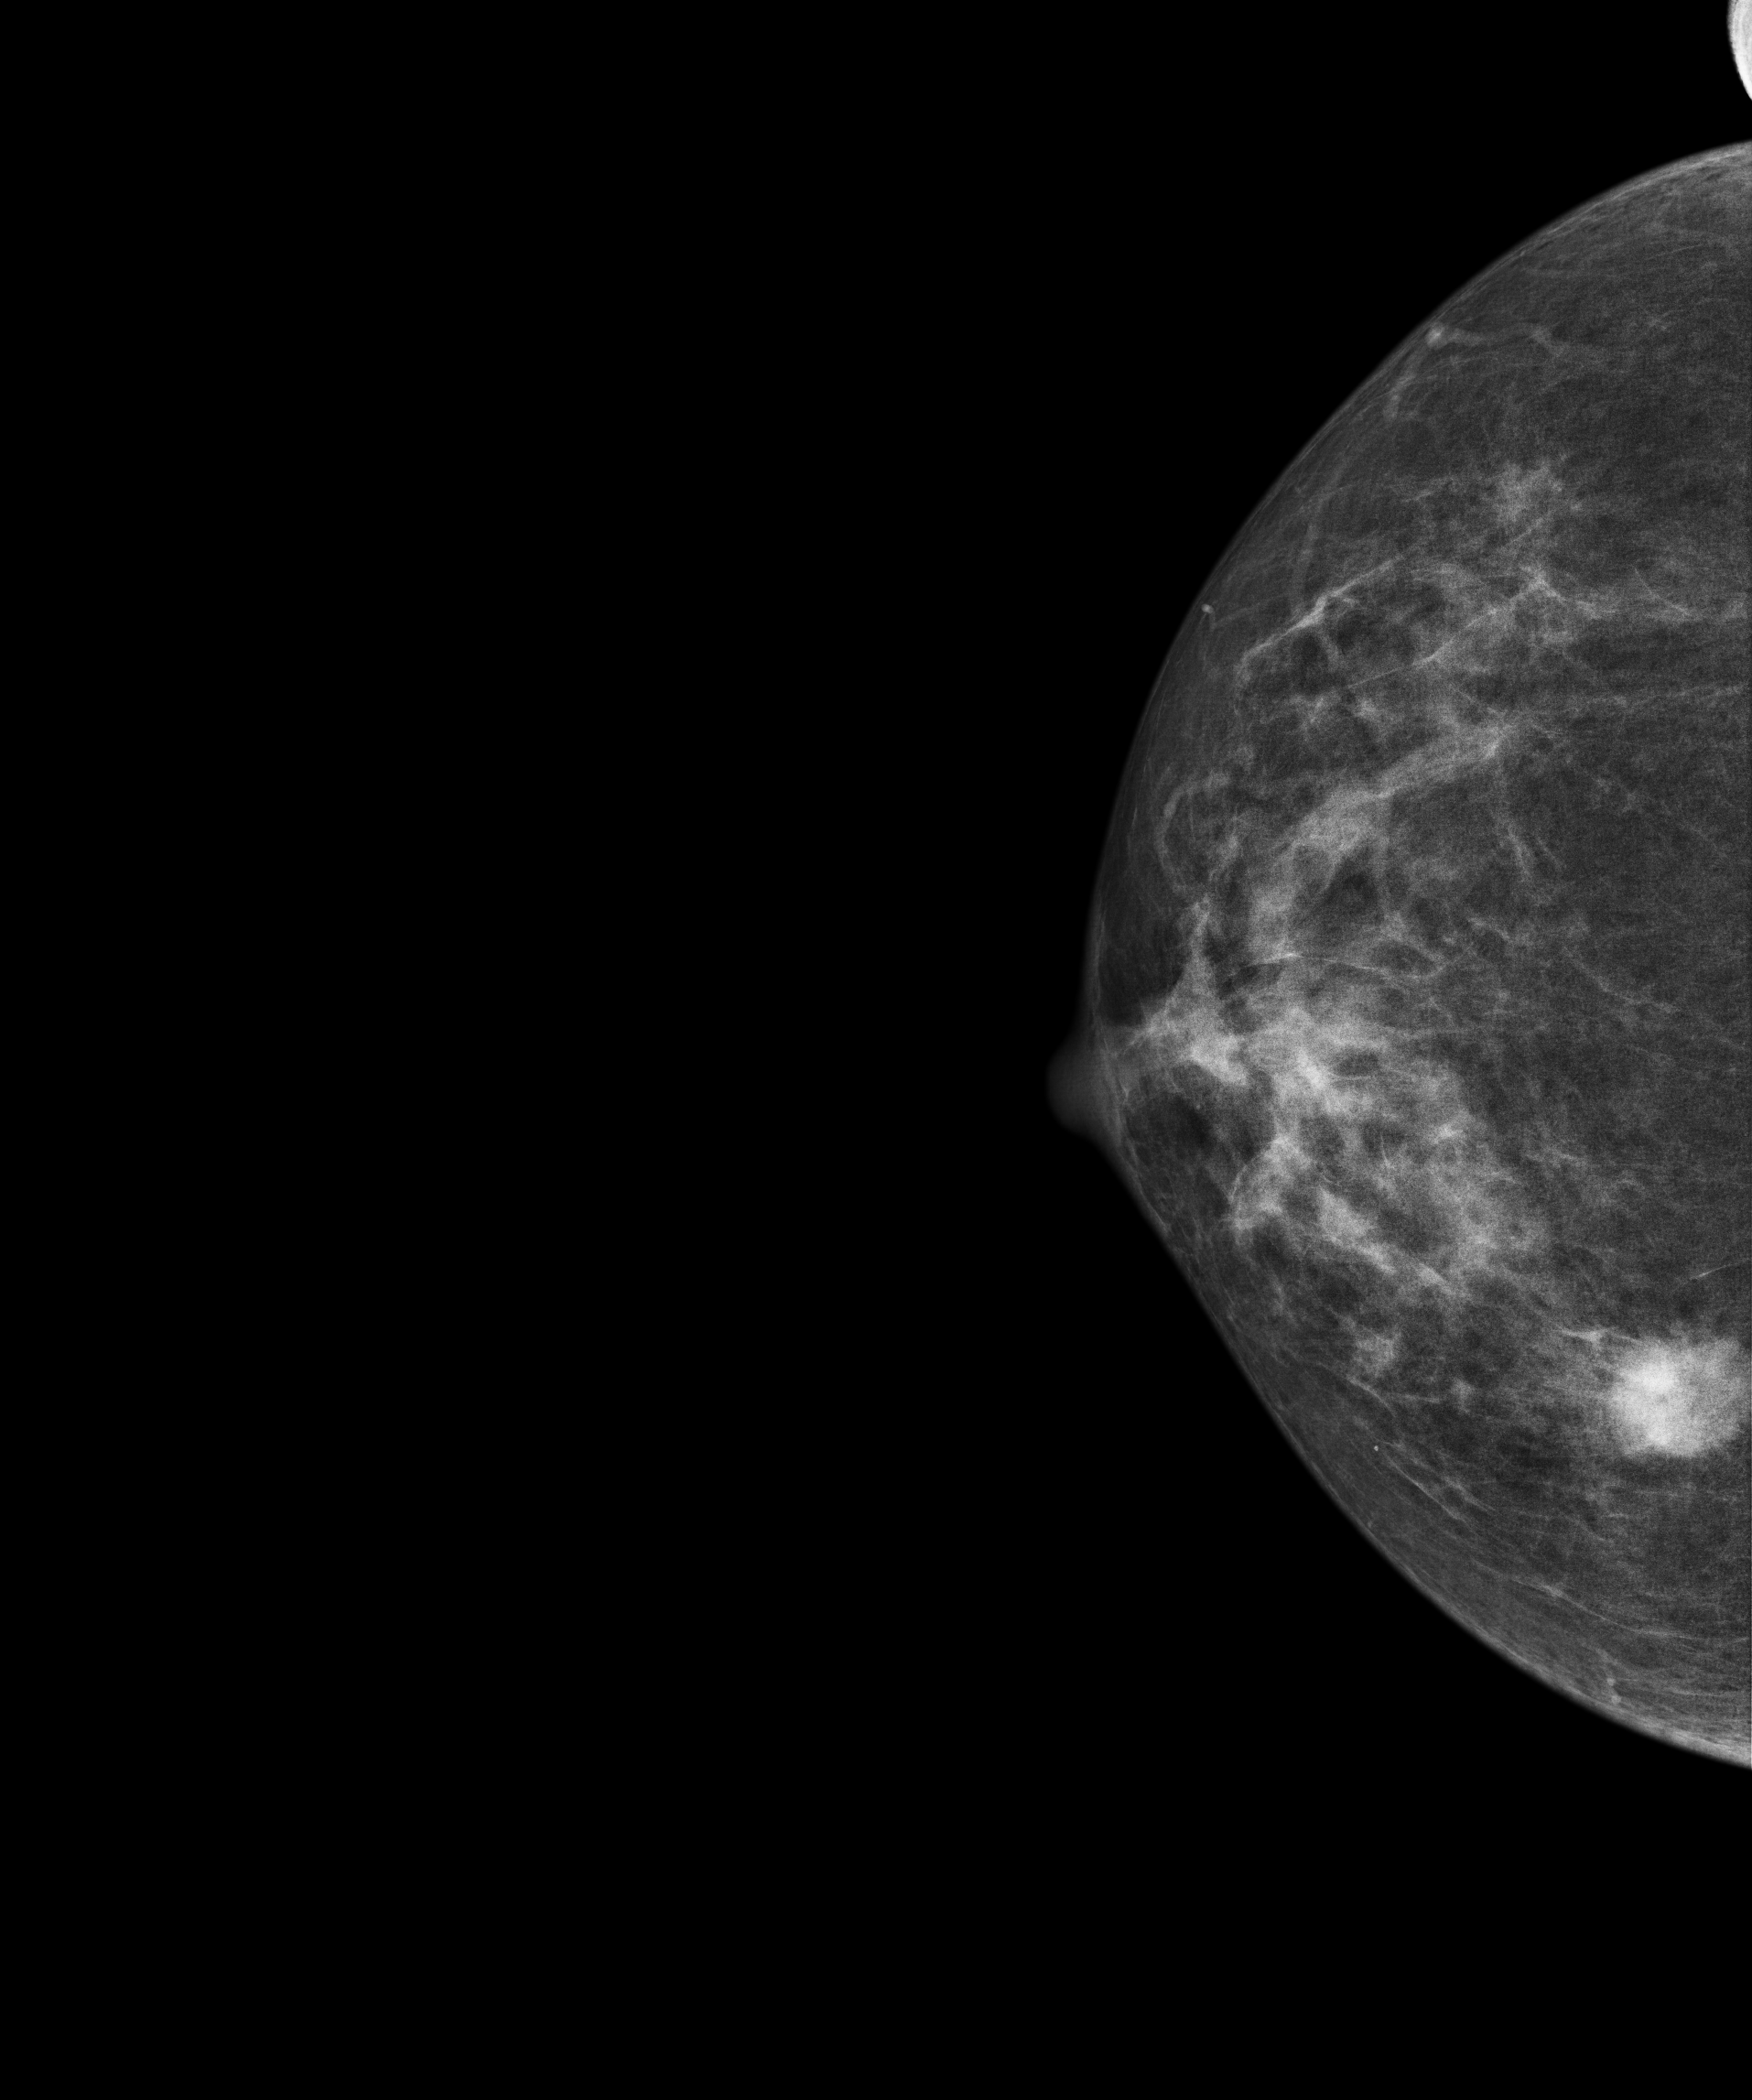
Mammogram — right cranio-caudal. 77 y/o patient.
This breast has a mass, biopsy-proven malignant. Molecular subtype: luminal B.